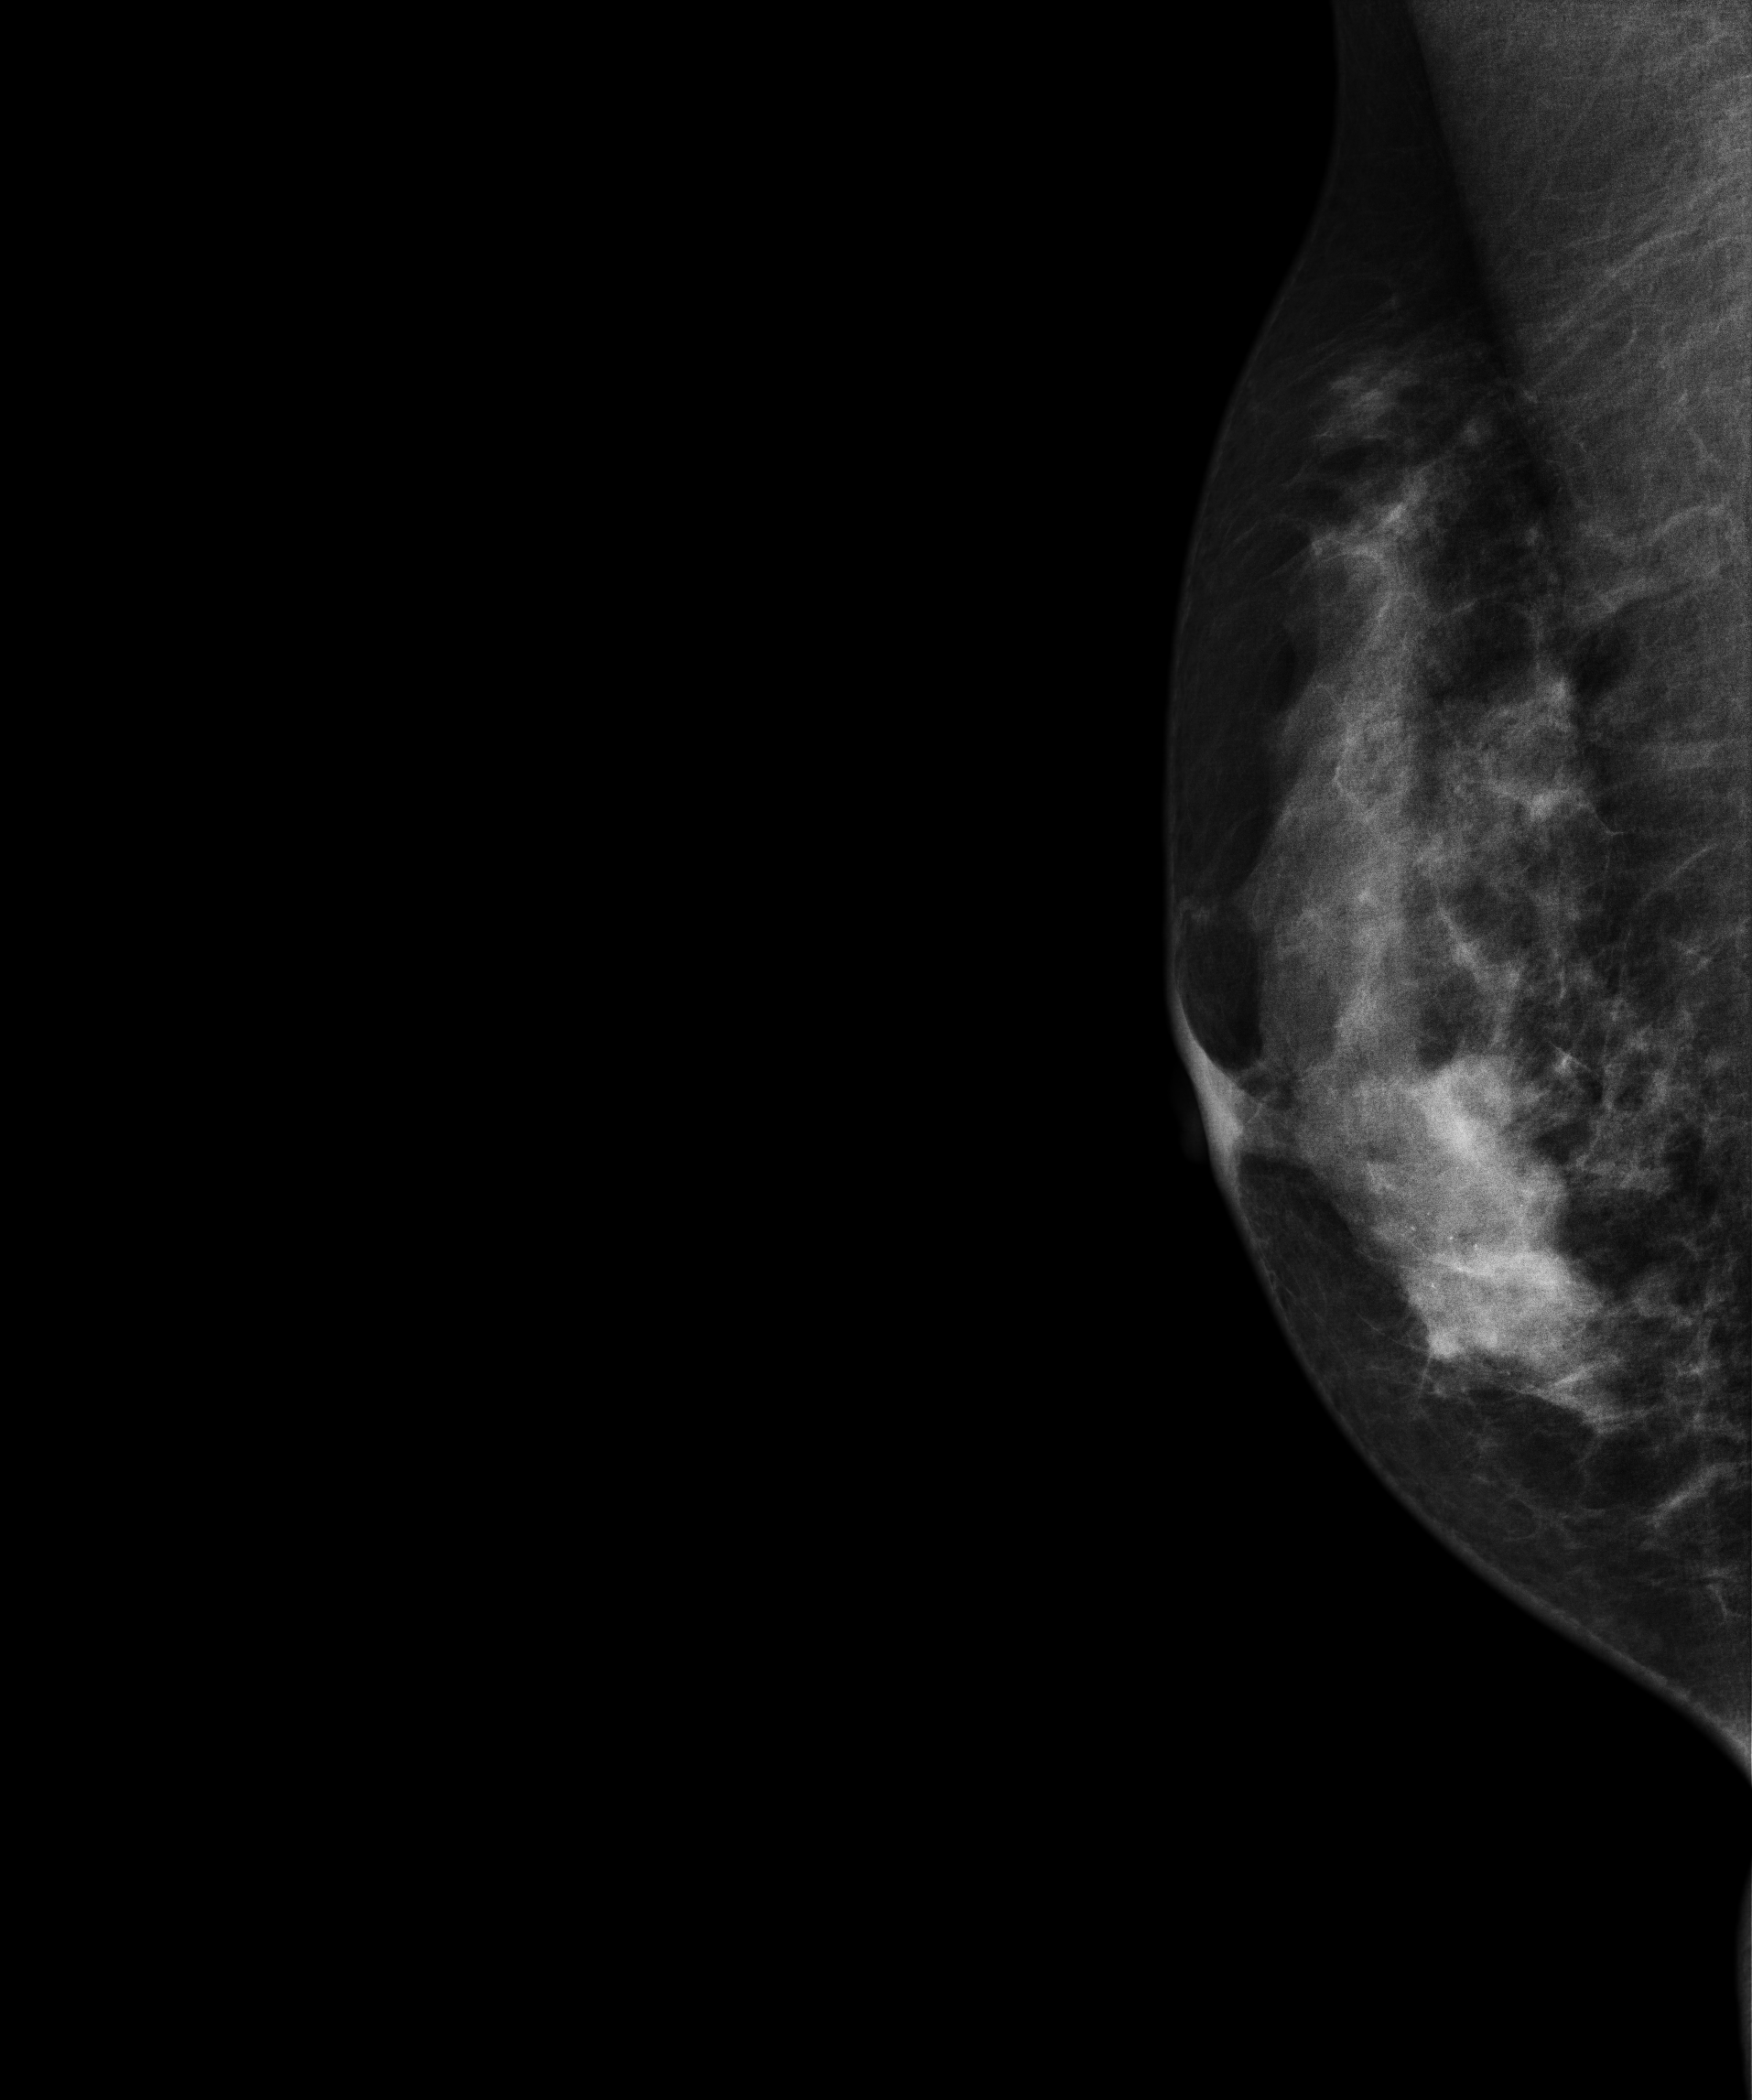
Medio-lateral oblique mammogram of the right breast. 36-year-old patient.
This breast has a mass and calcifications, biopsy-proven malignant. Molecular subtype: luminal B.